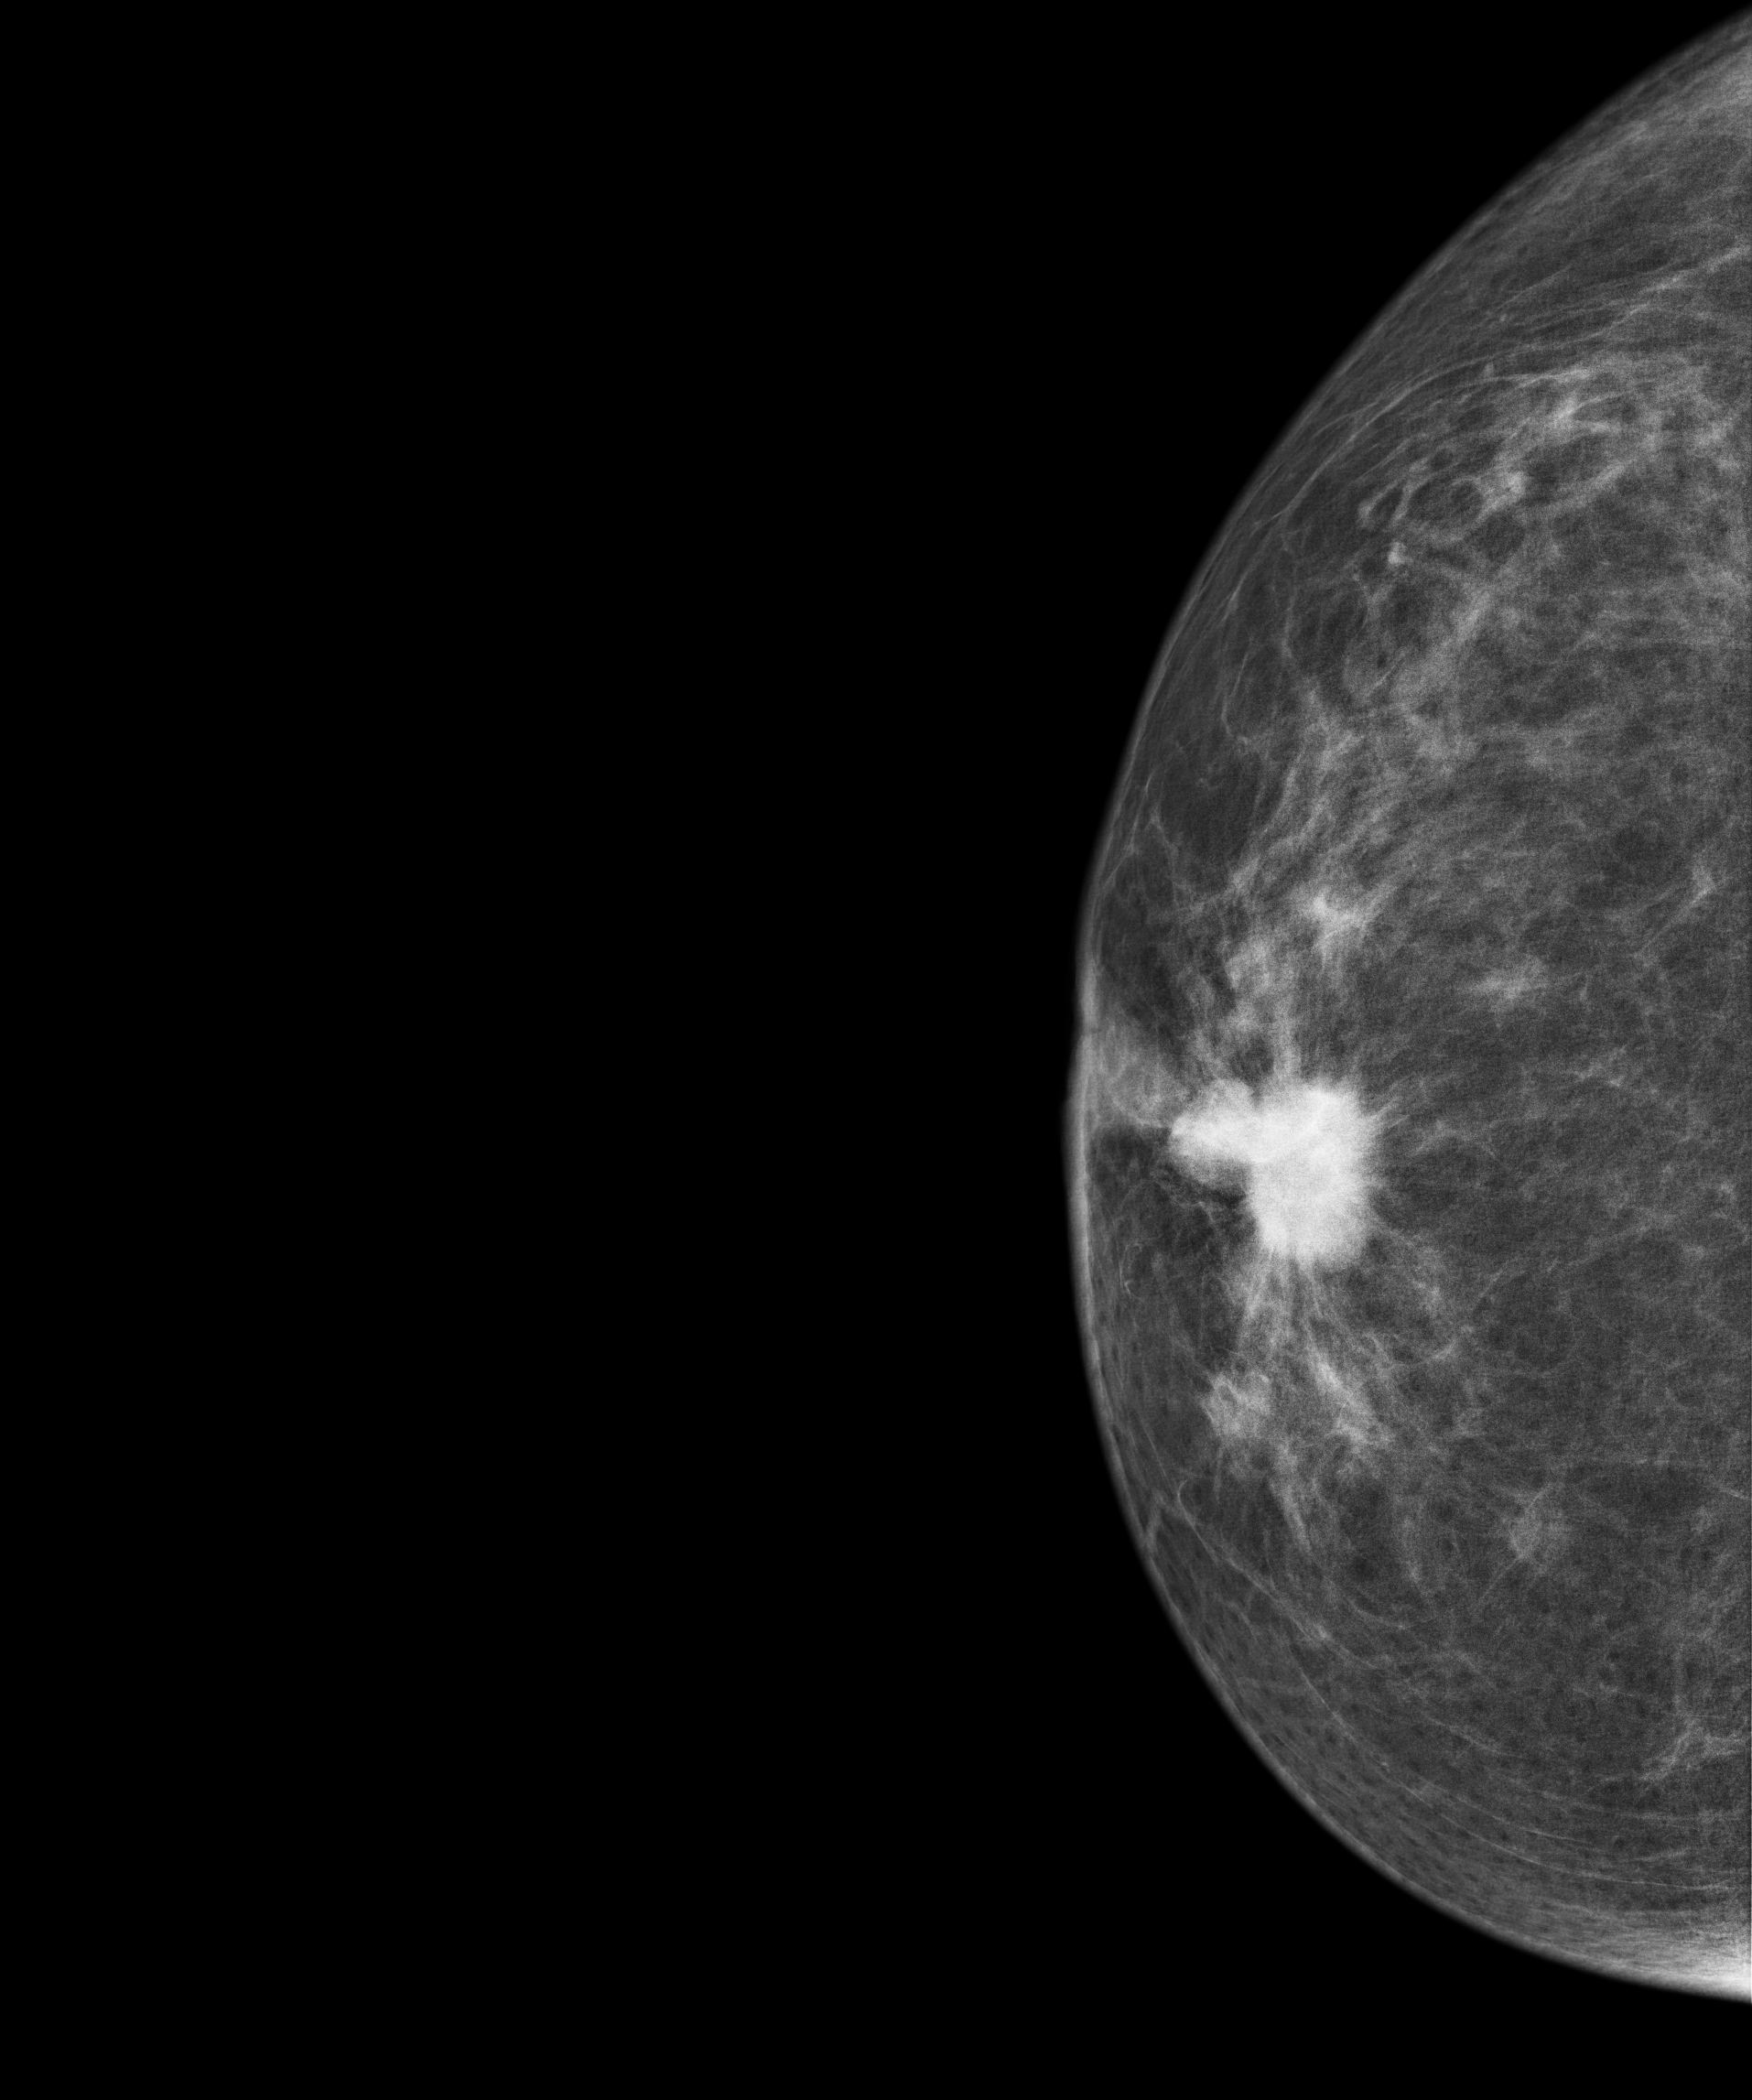
Mammogram, right breast, cranio-caudal view. Patient age 47.
This breast has a mass, histologically confirmed malignant. Molecular subtype: luminal A.